Left-breast mammogram, medio-lateral oblique. 29 y/o patient.
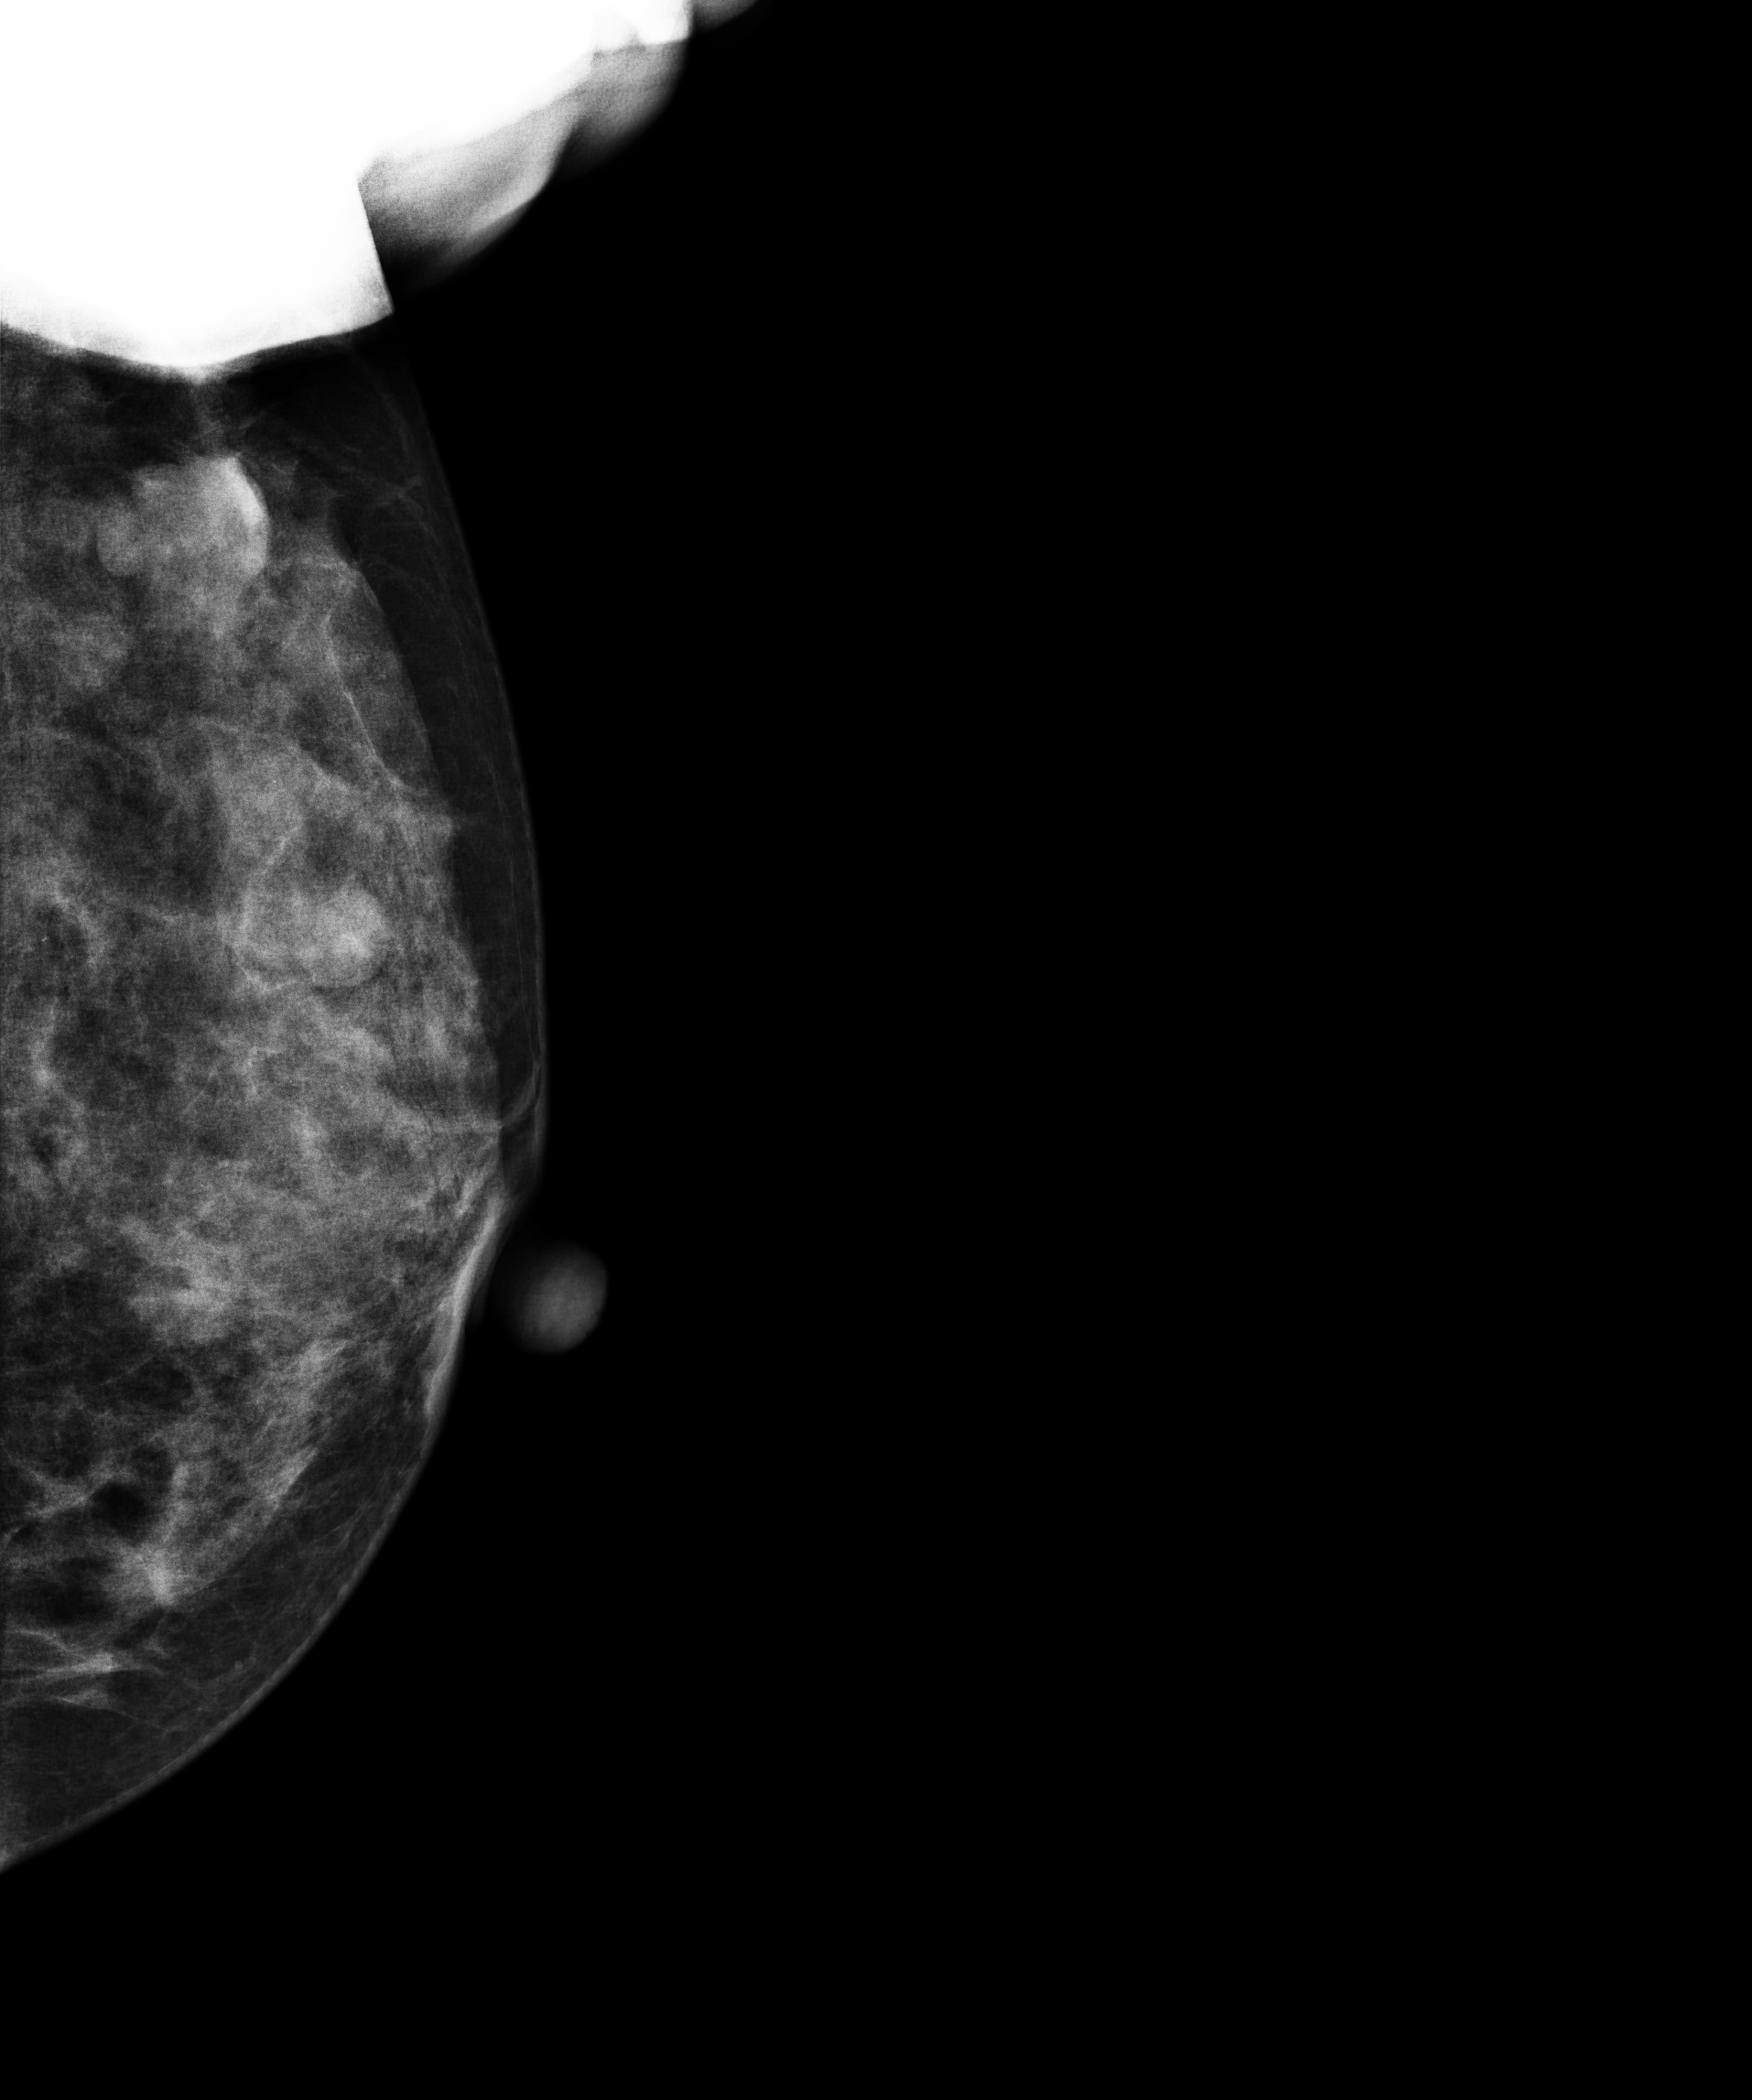
This breast has a mass, pathology-confirmed benign.